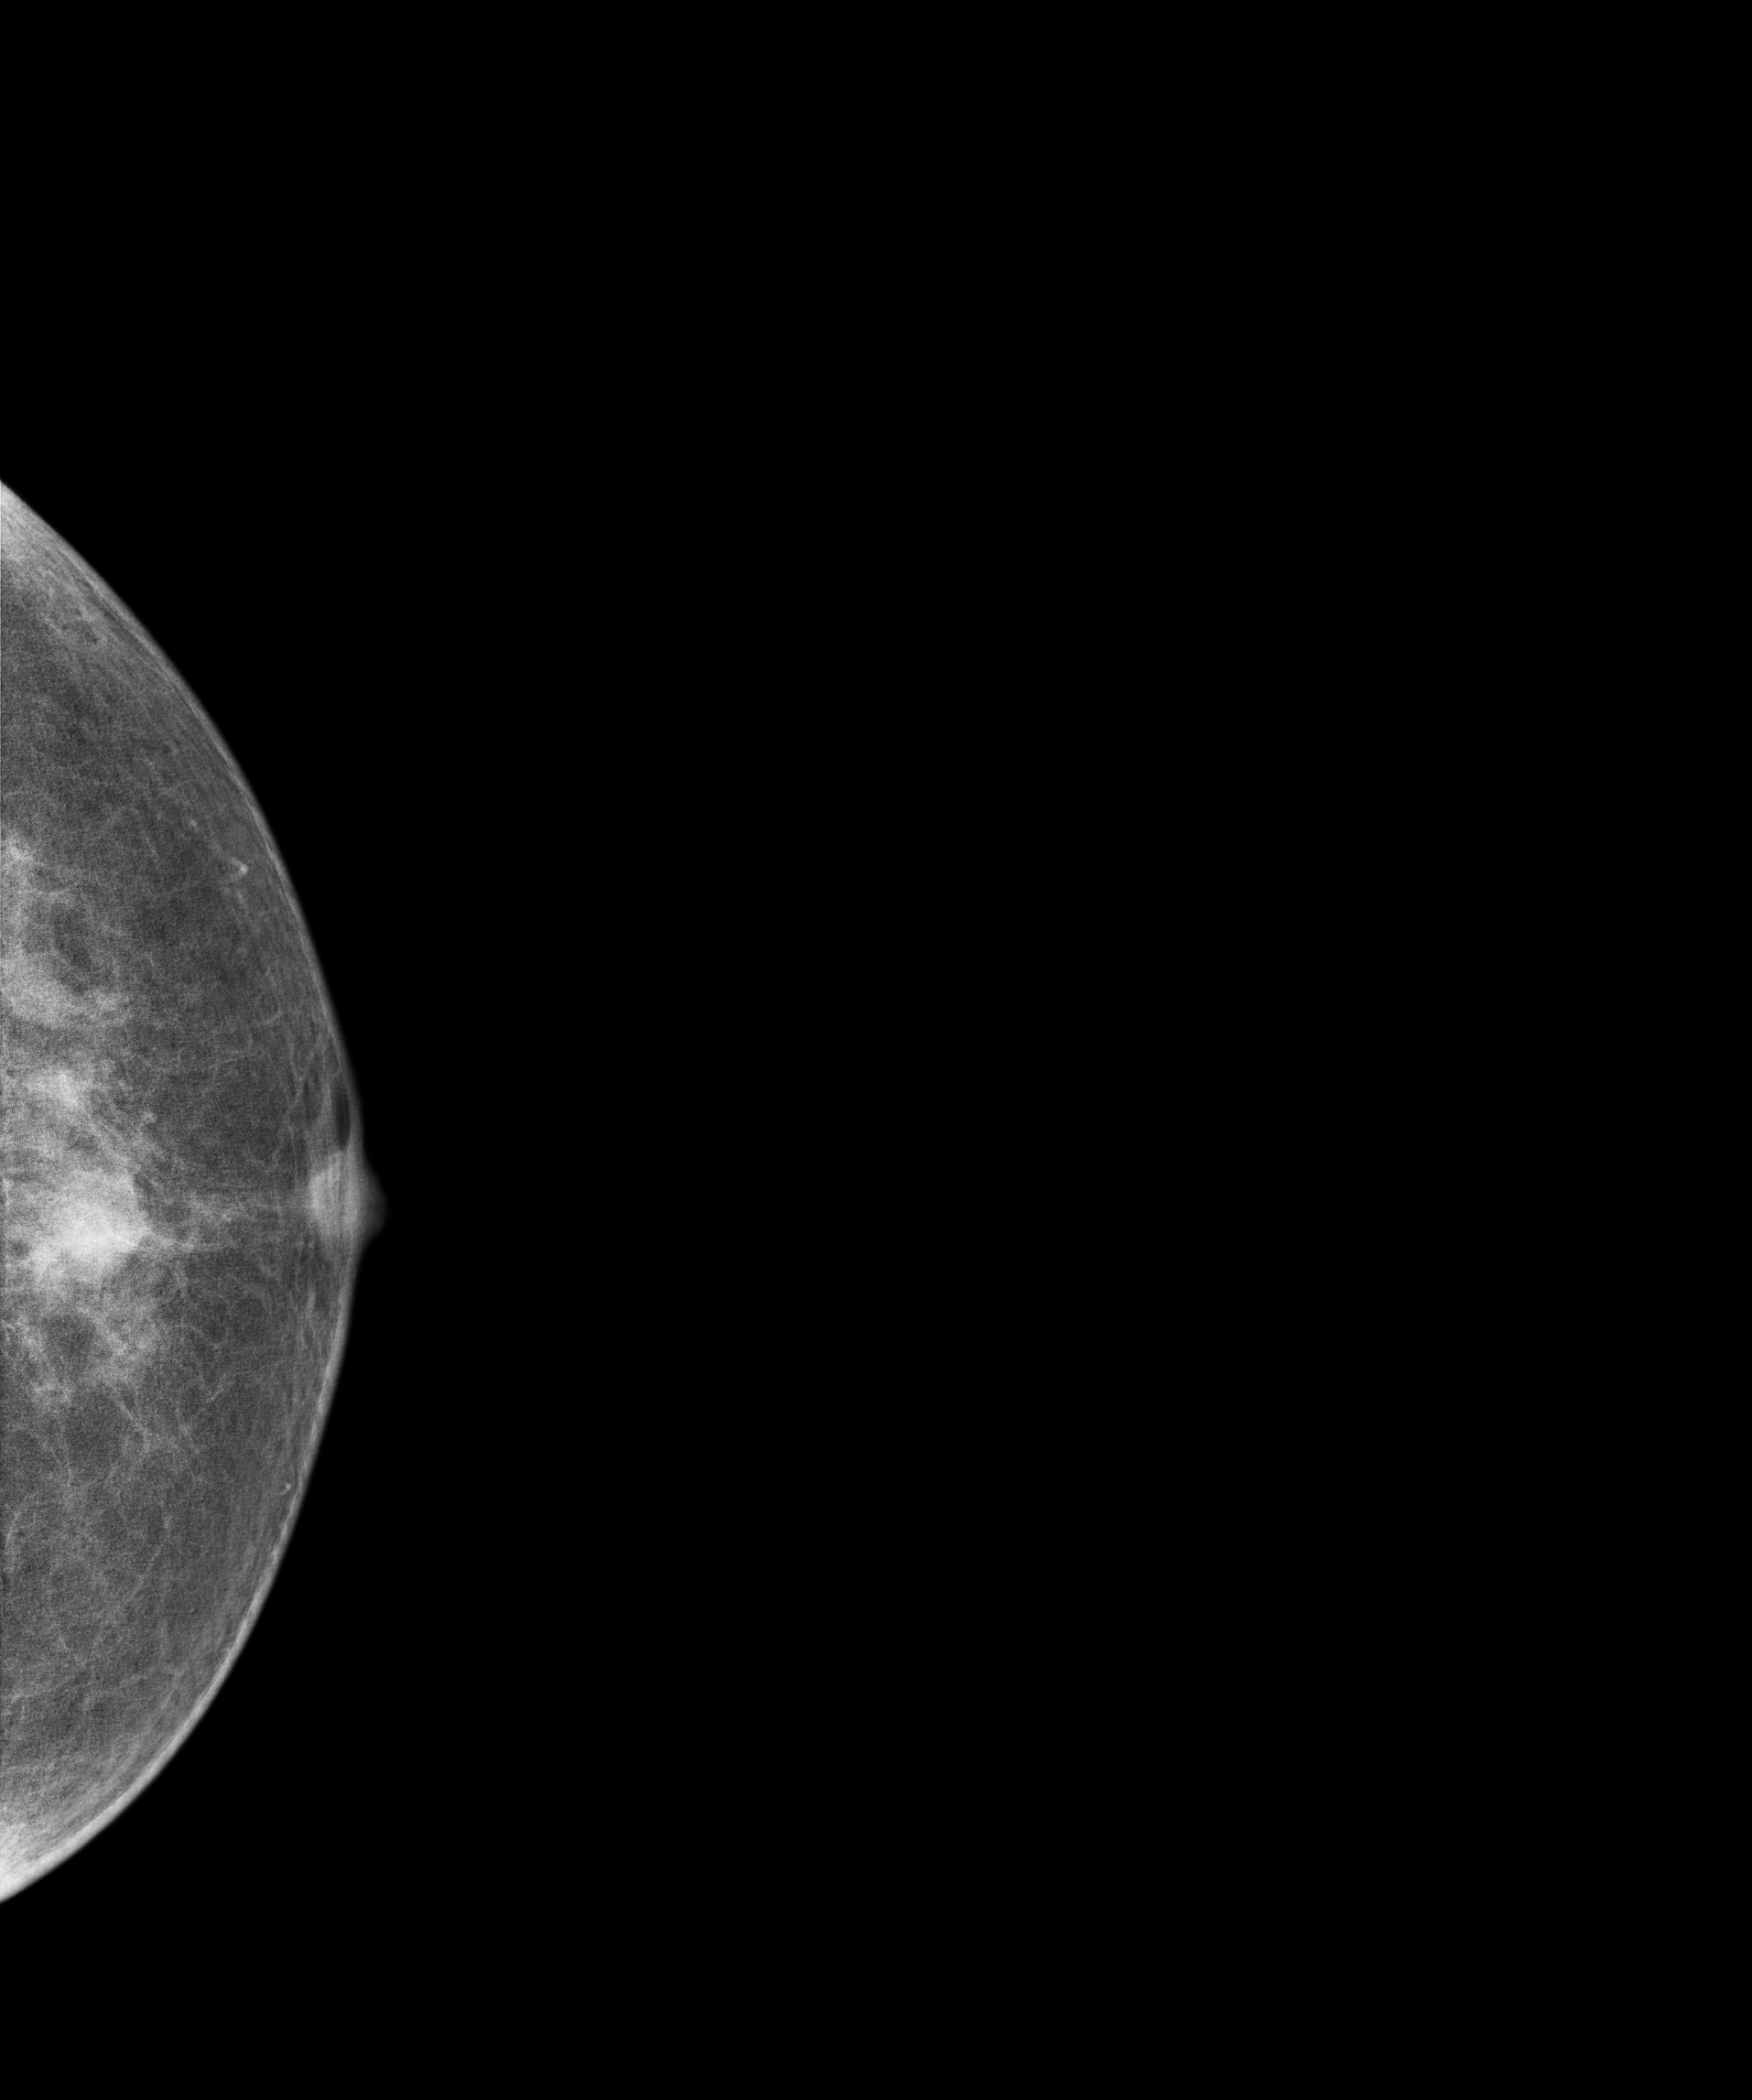
Mammogram — left cranio-caudal. 52 y/o patient.
This breast has a mass, pathology-confirmed malignant. Molecular subtype: luminal B.